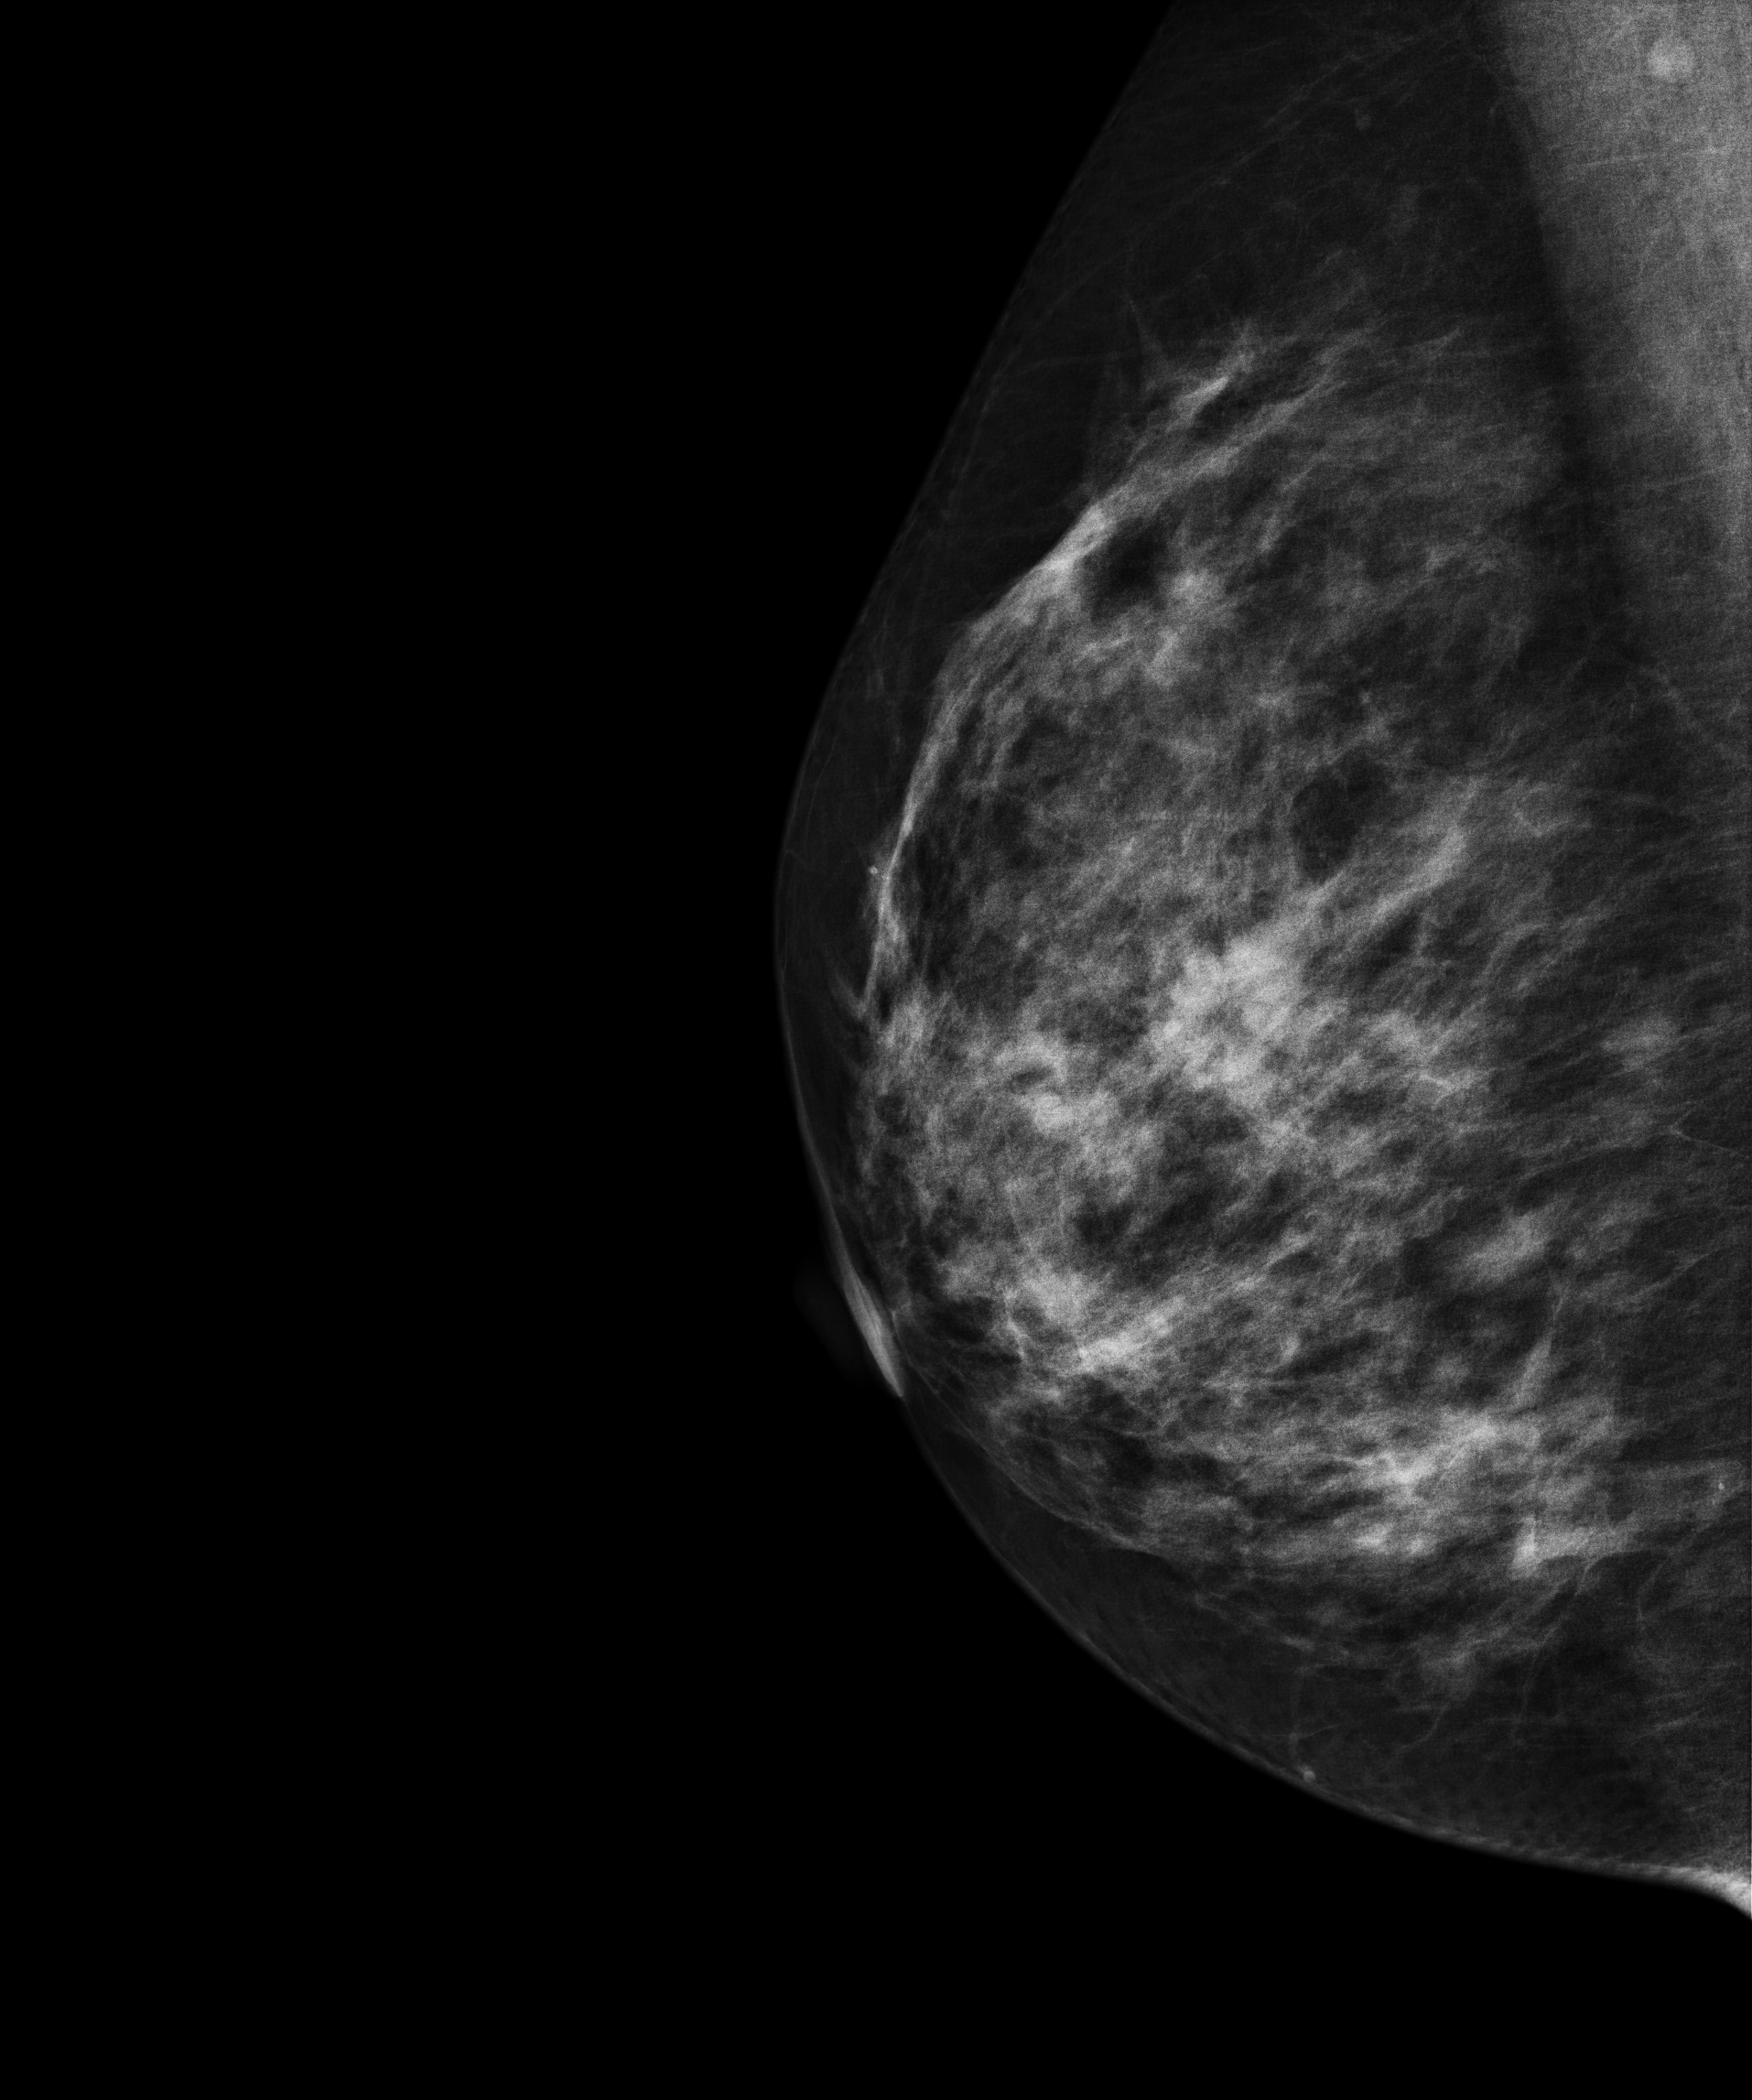
Digital mammography. Right breast, MLO projection. Patient age 39.
This breast has a mass, pathology-confirmed benign.